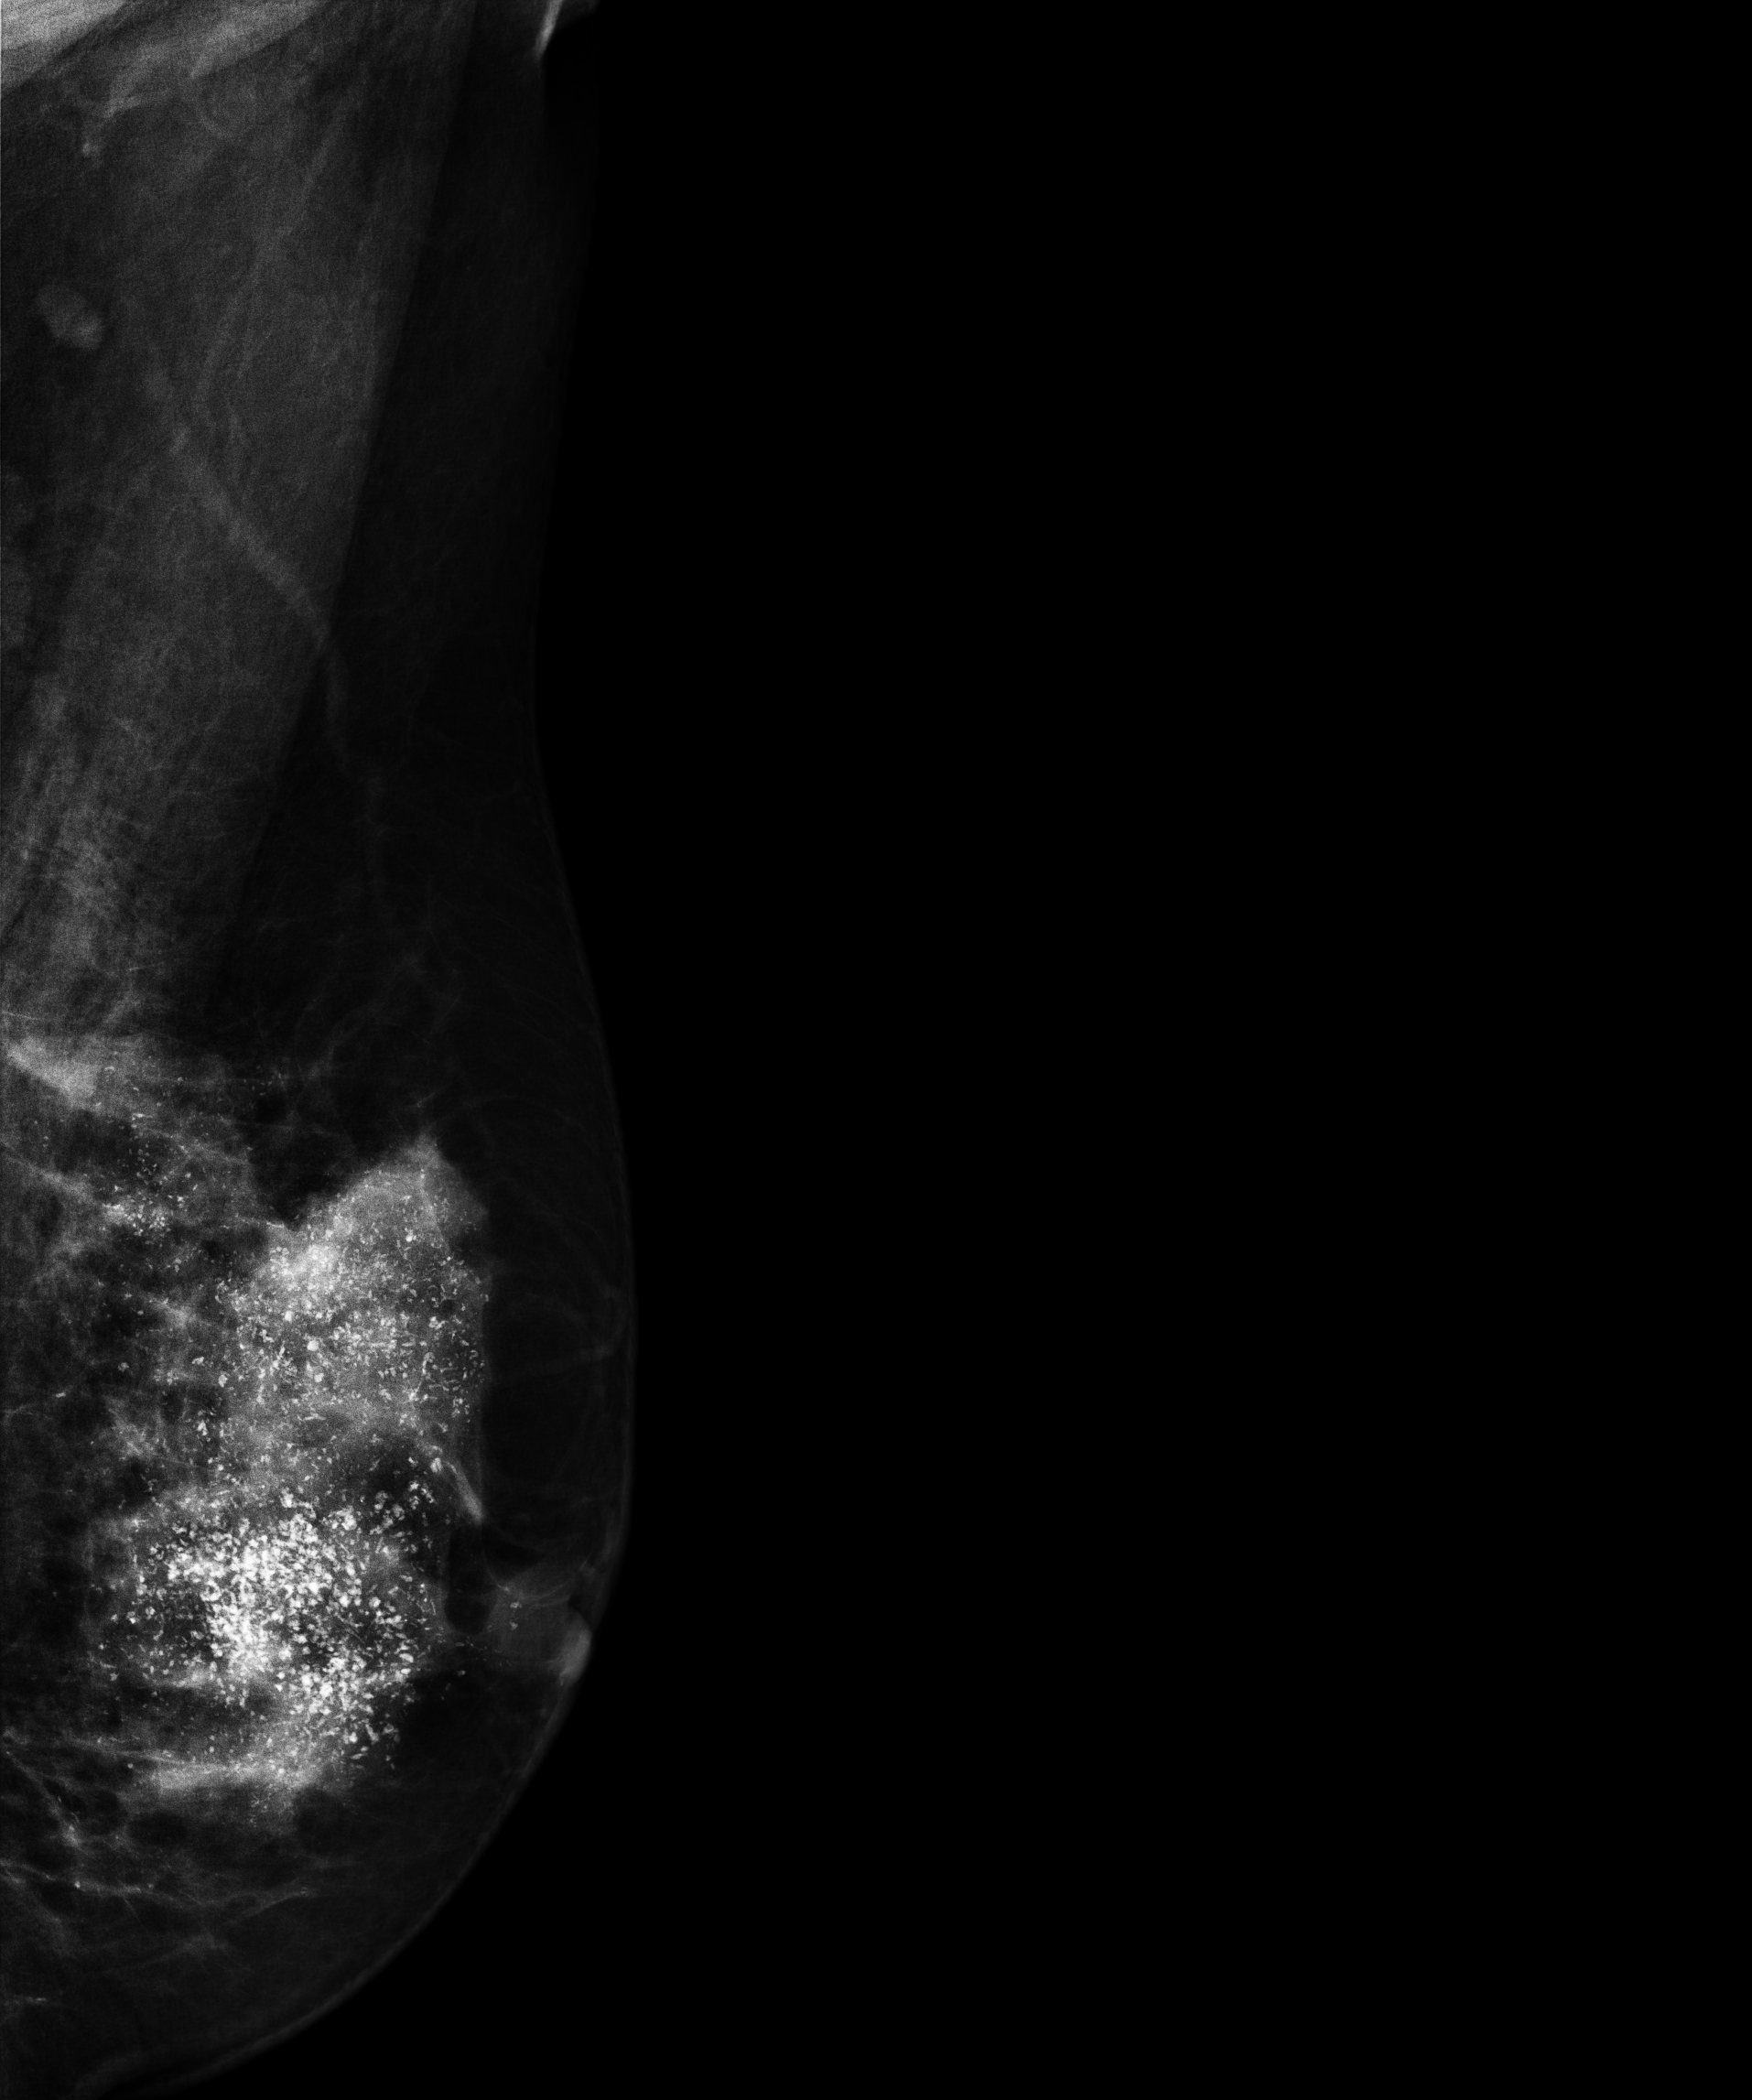
Mammogram — left MLO. Patient age 54.
This breast has calcifications, pathology-confirmed malignant.